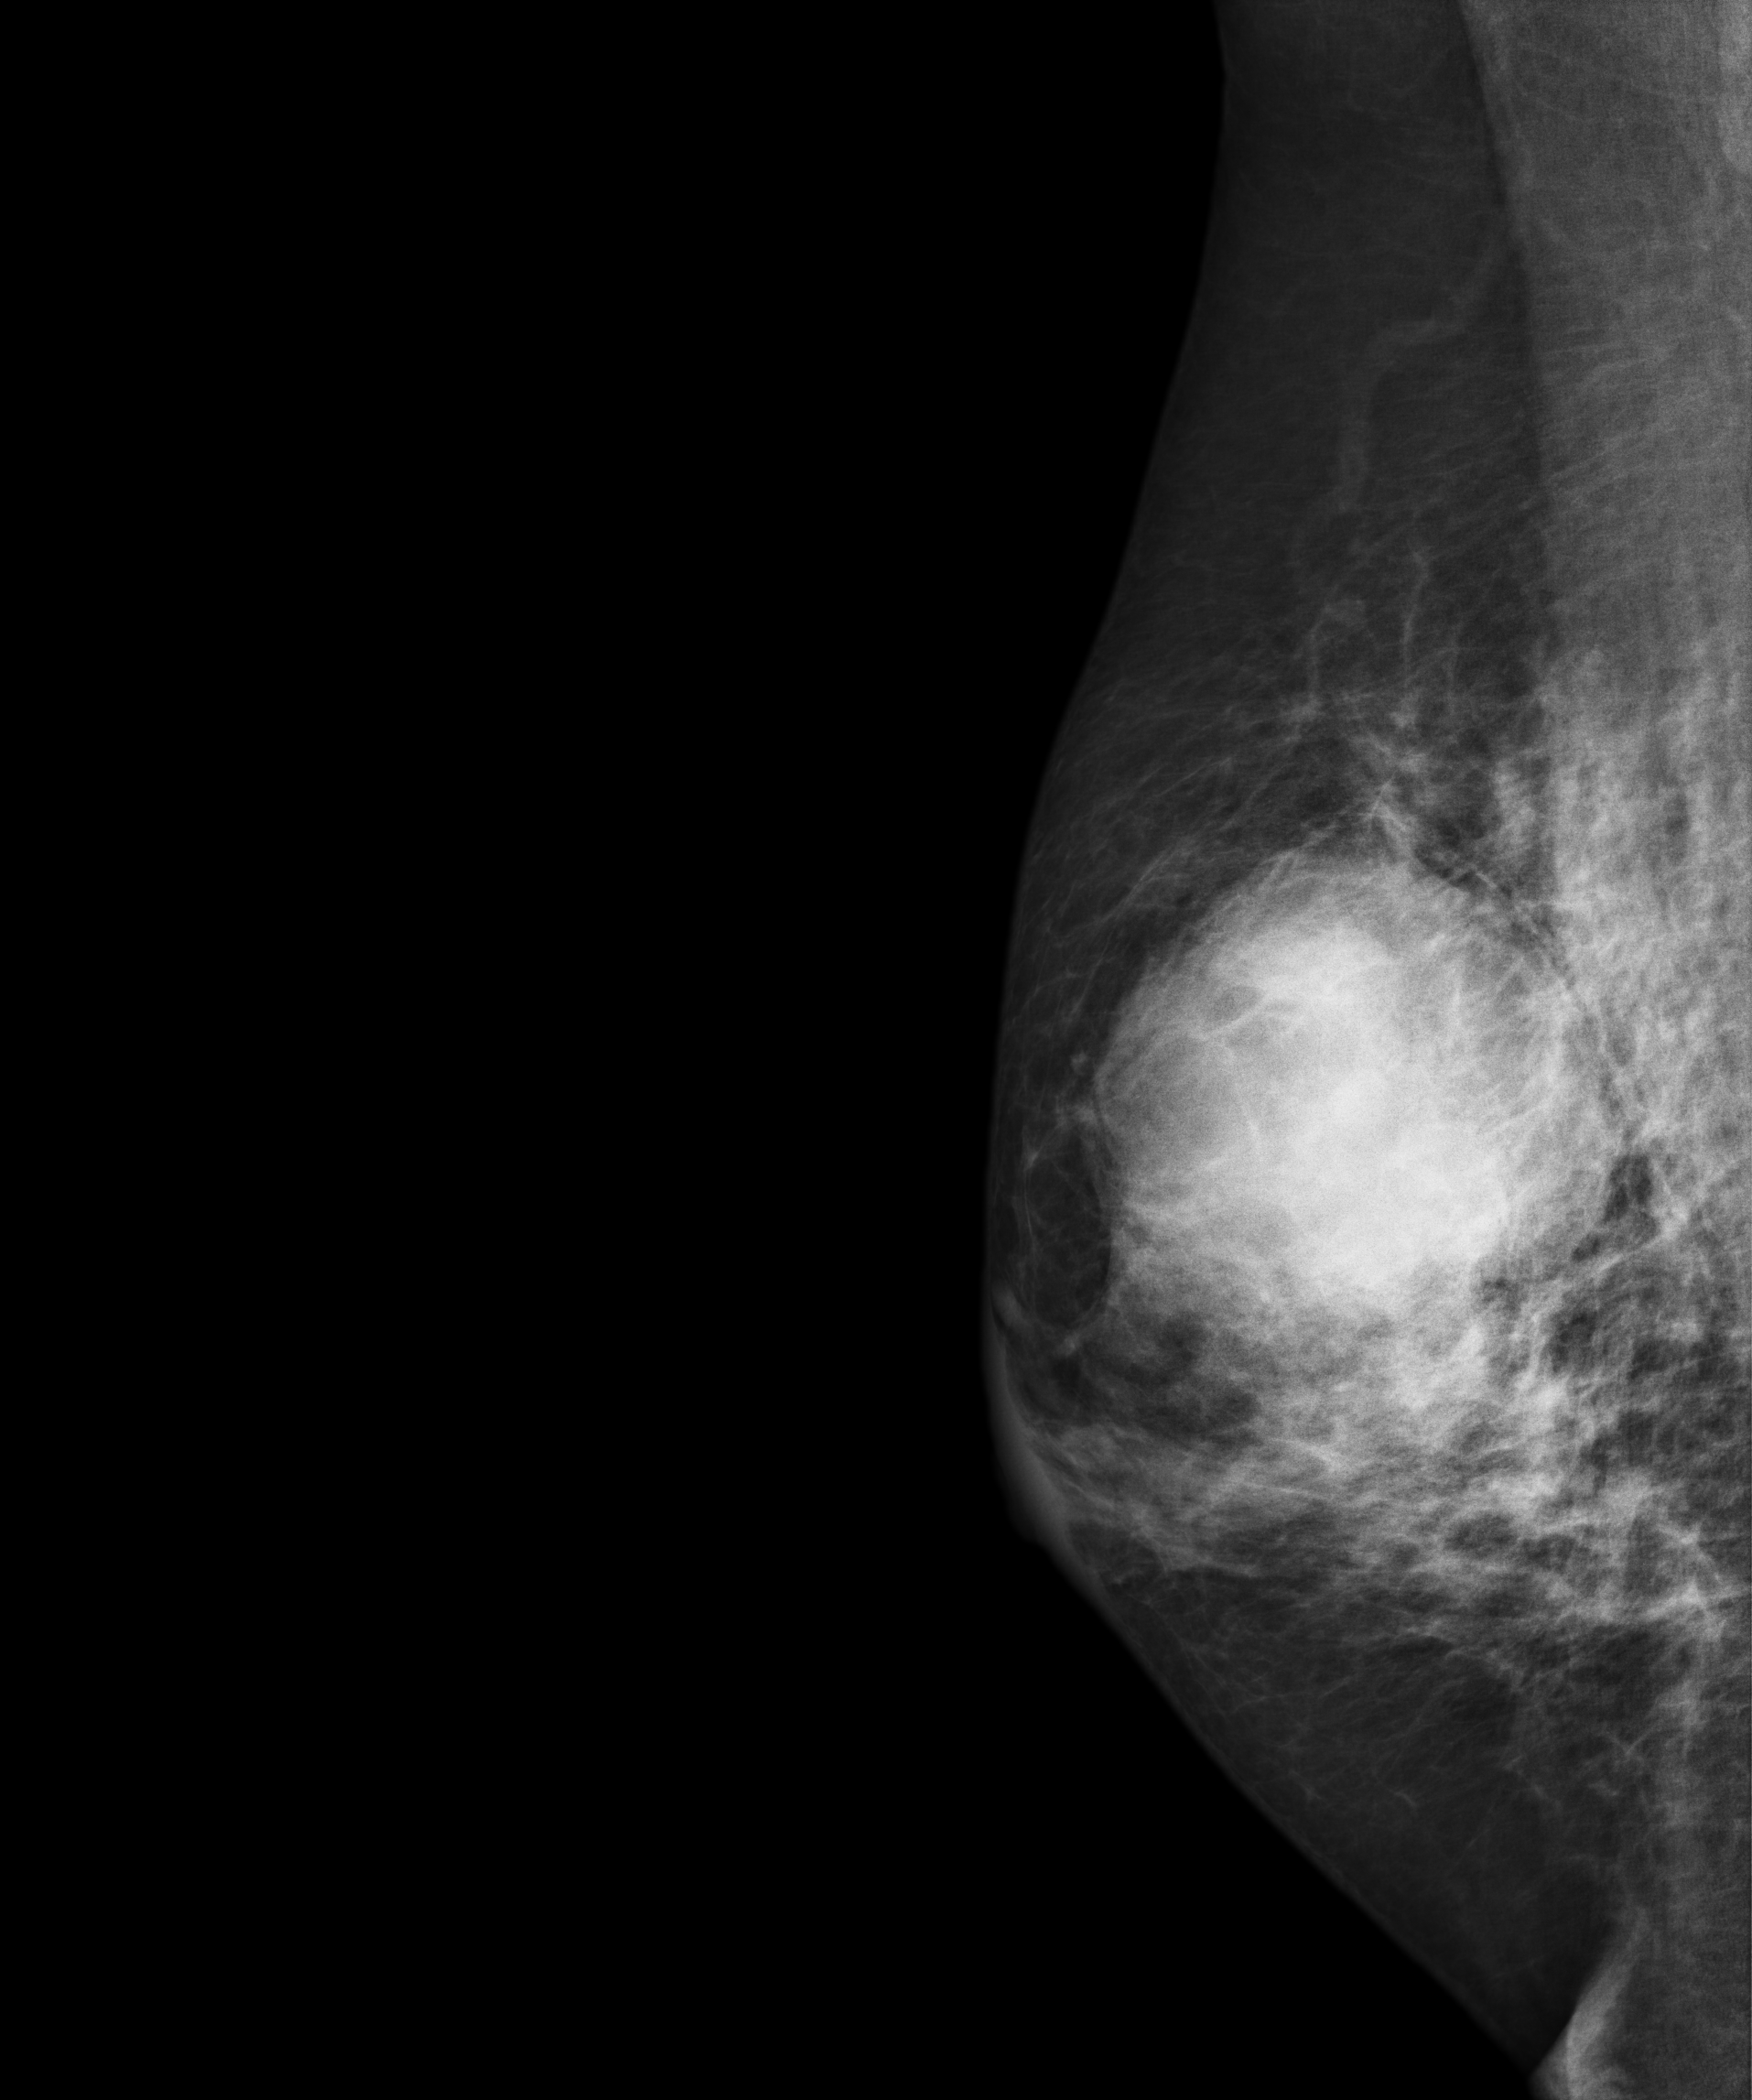
Mammogram — right medio-lateral oblique. 57 y/o patient.
This breast has a mass, biopsy-confirmed malignant.